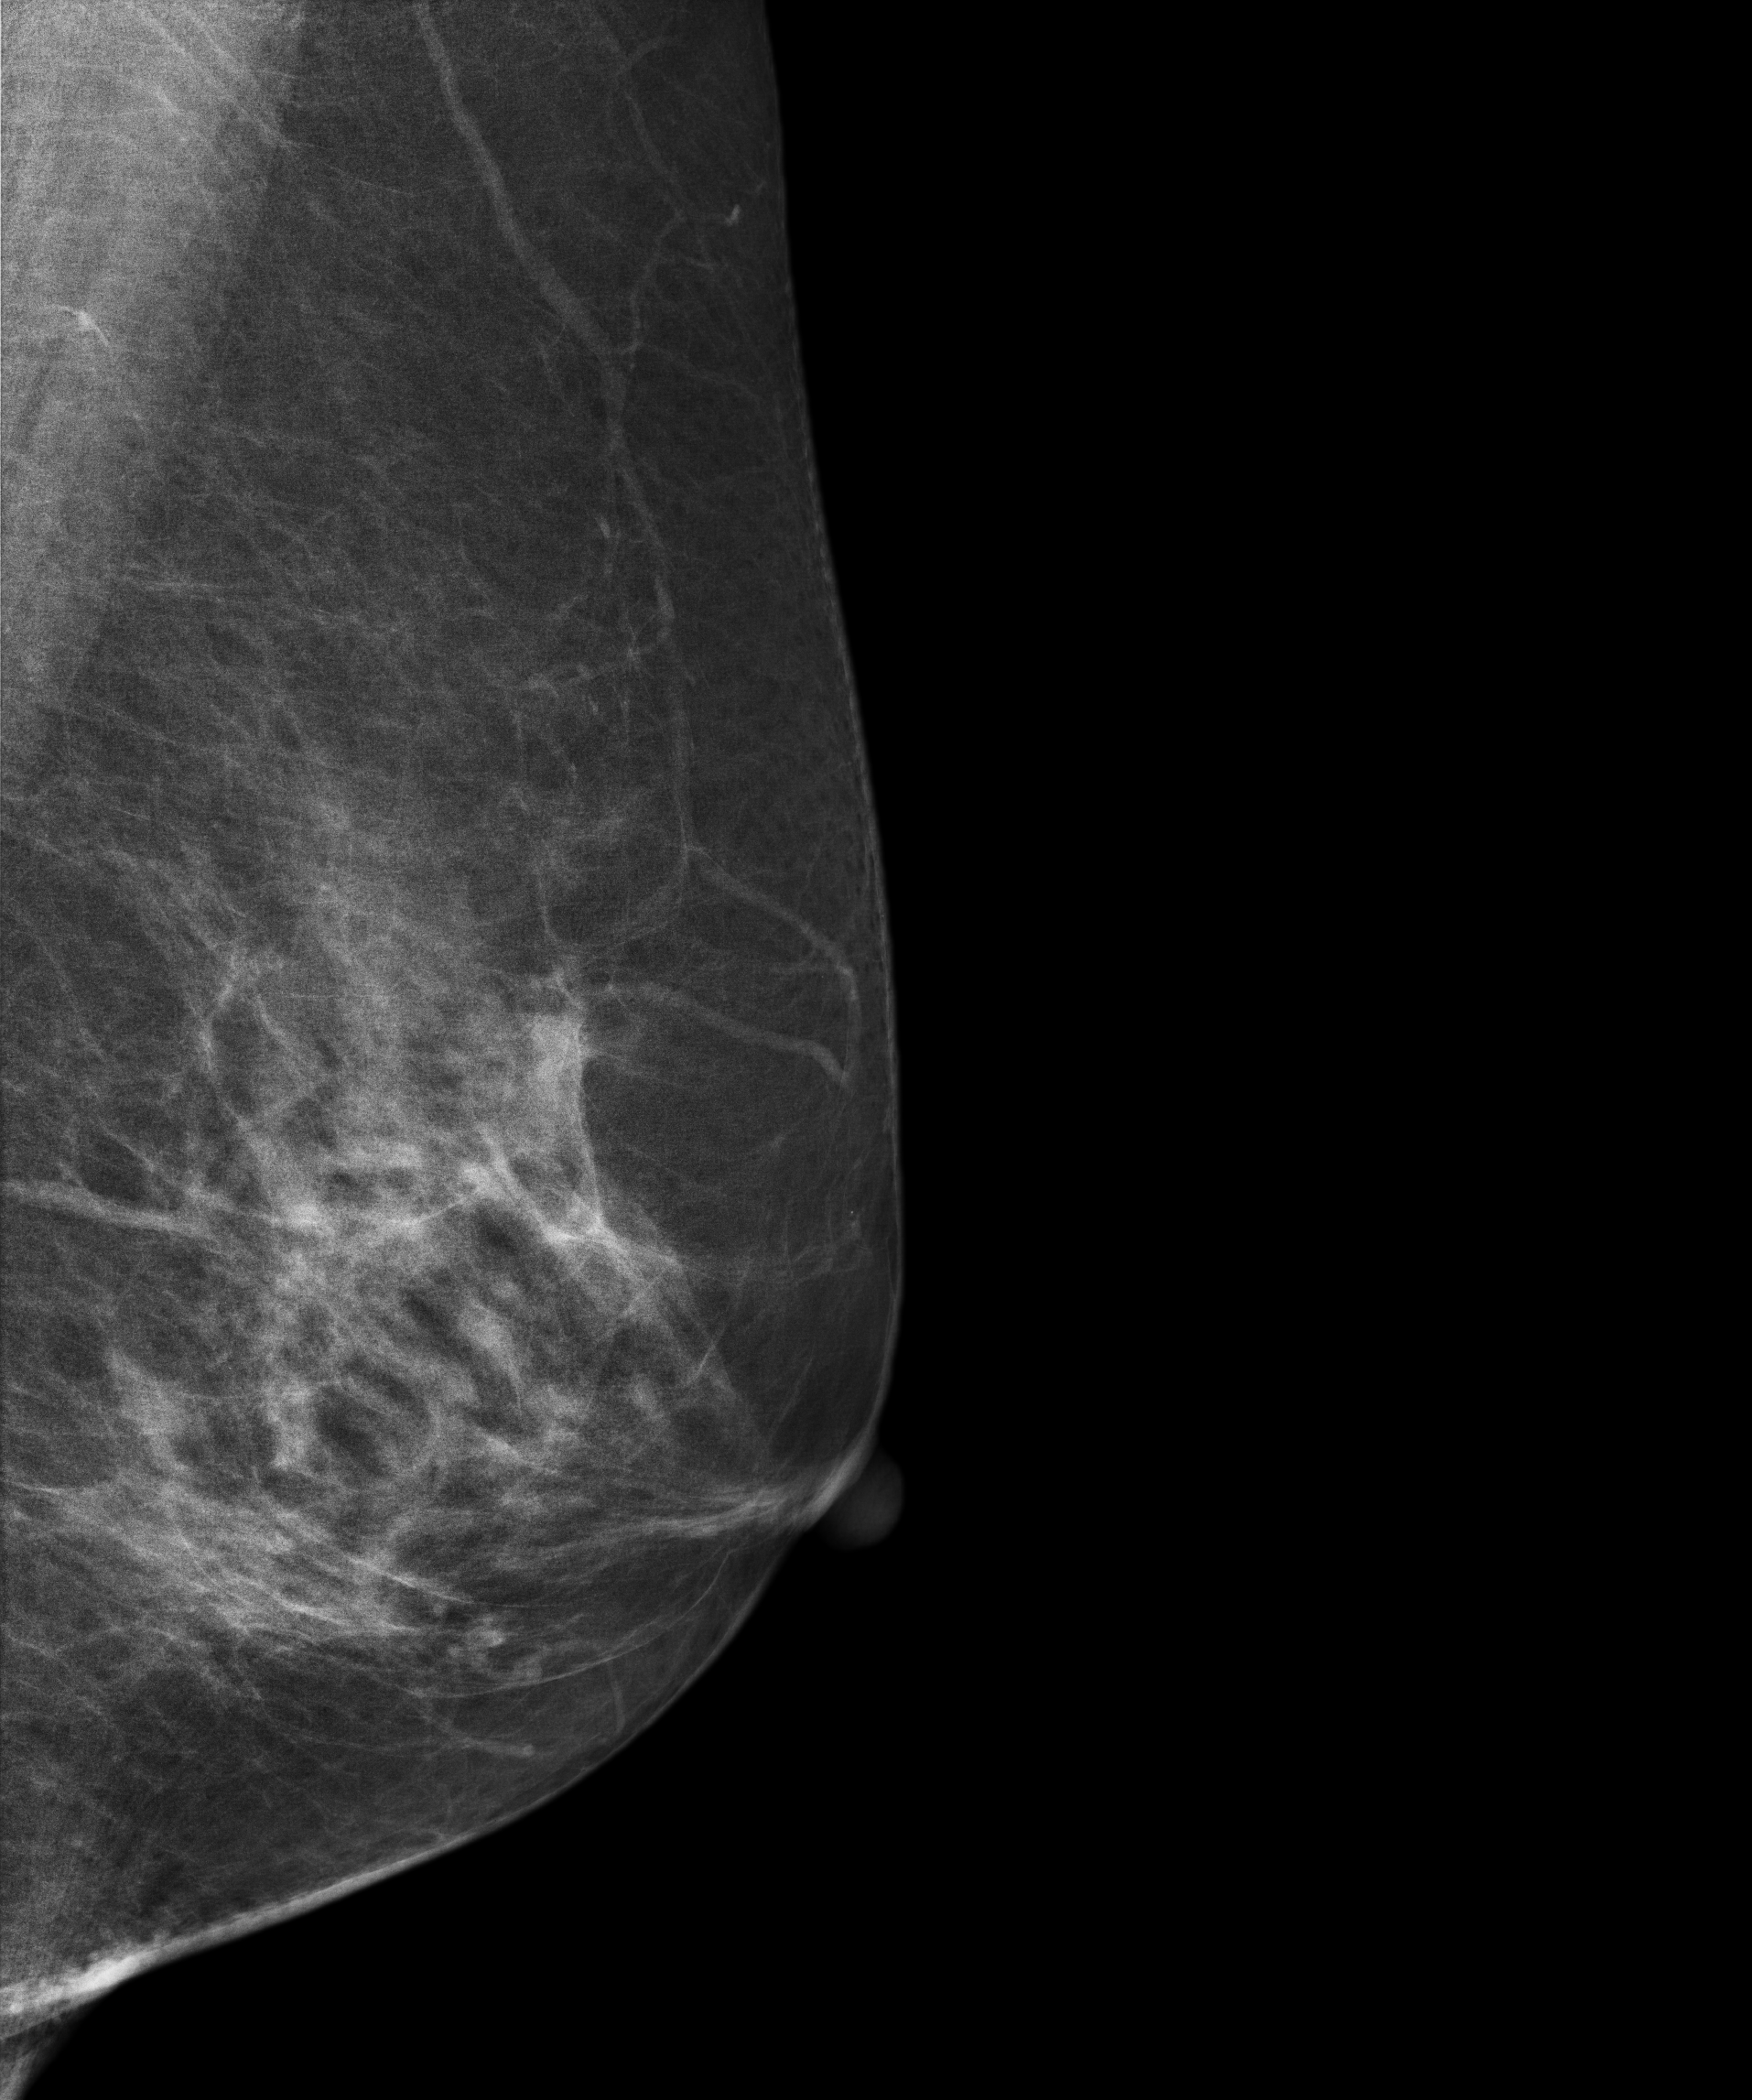
Mammogram, left breast, MLO view. Patient age 65.
Contralateral breast — no documented abnormality on this side.